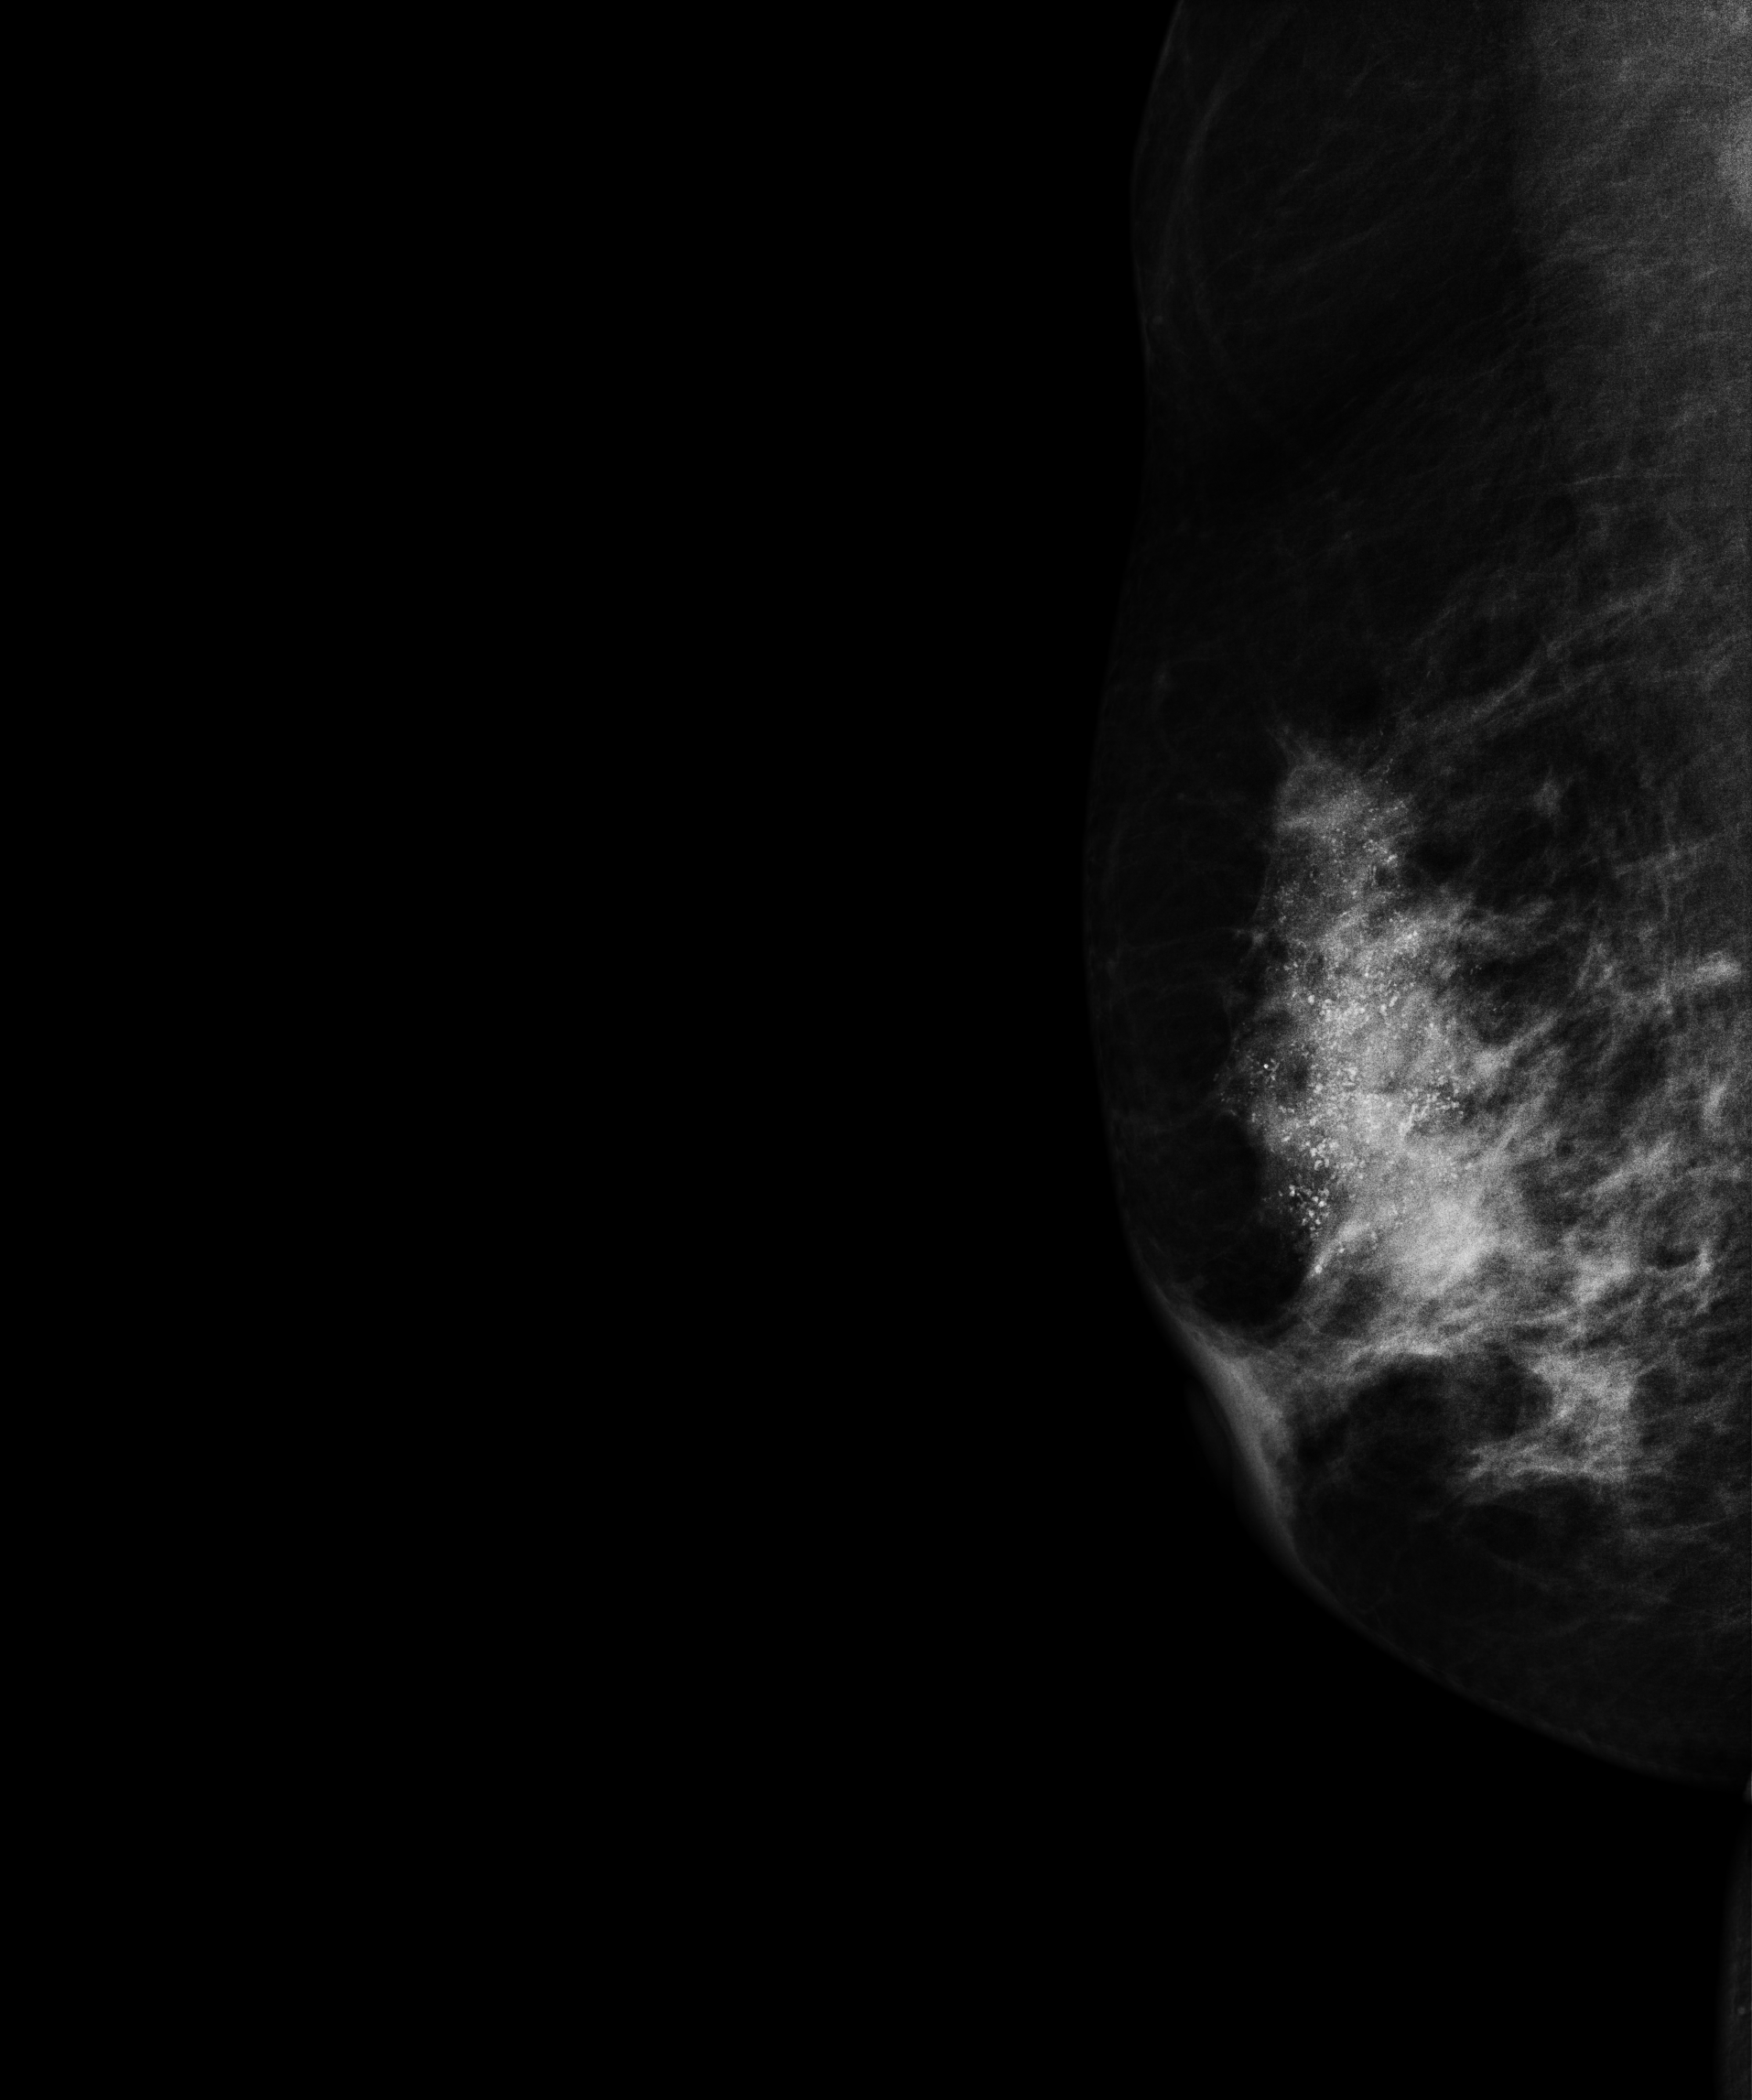
Mammogram, right breast, medio-lateral oblique view. 64 y/o patient.
This breast has calcifications, biopsy-proven malignant.